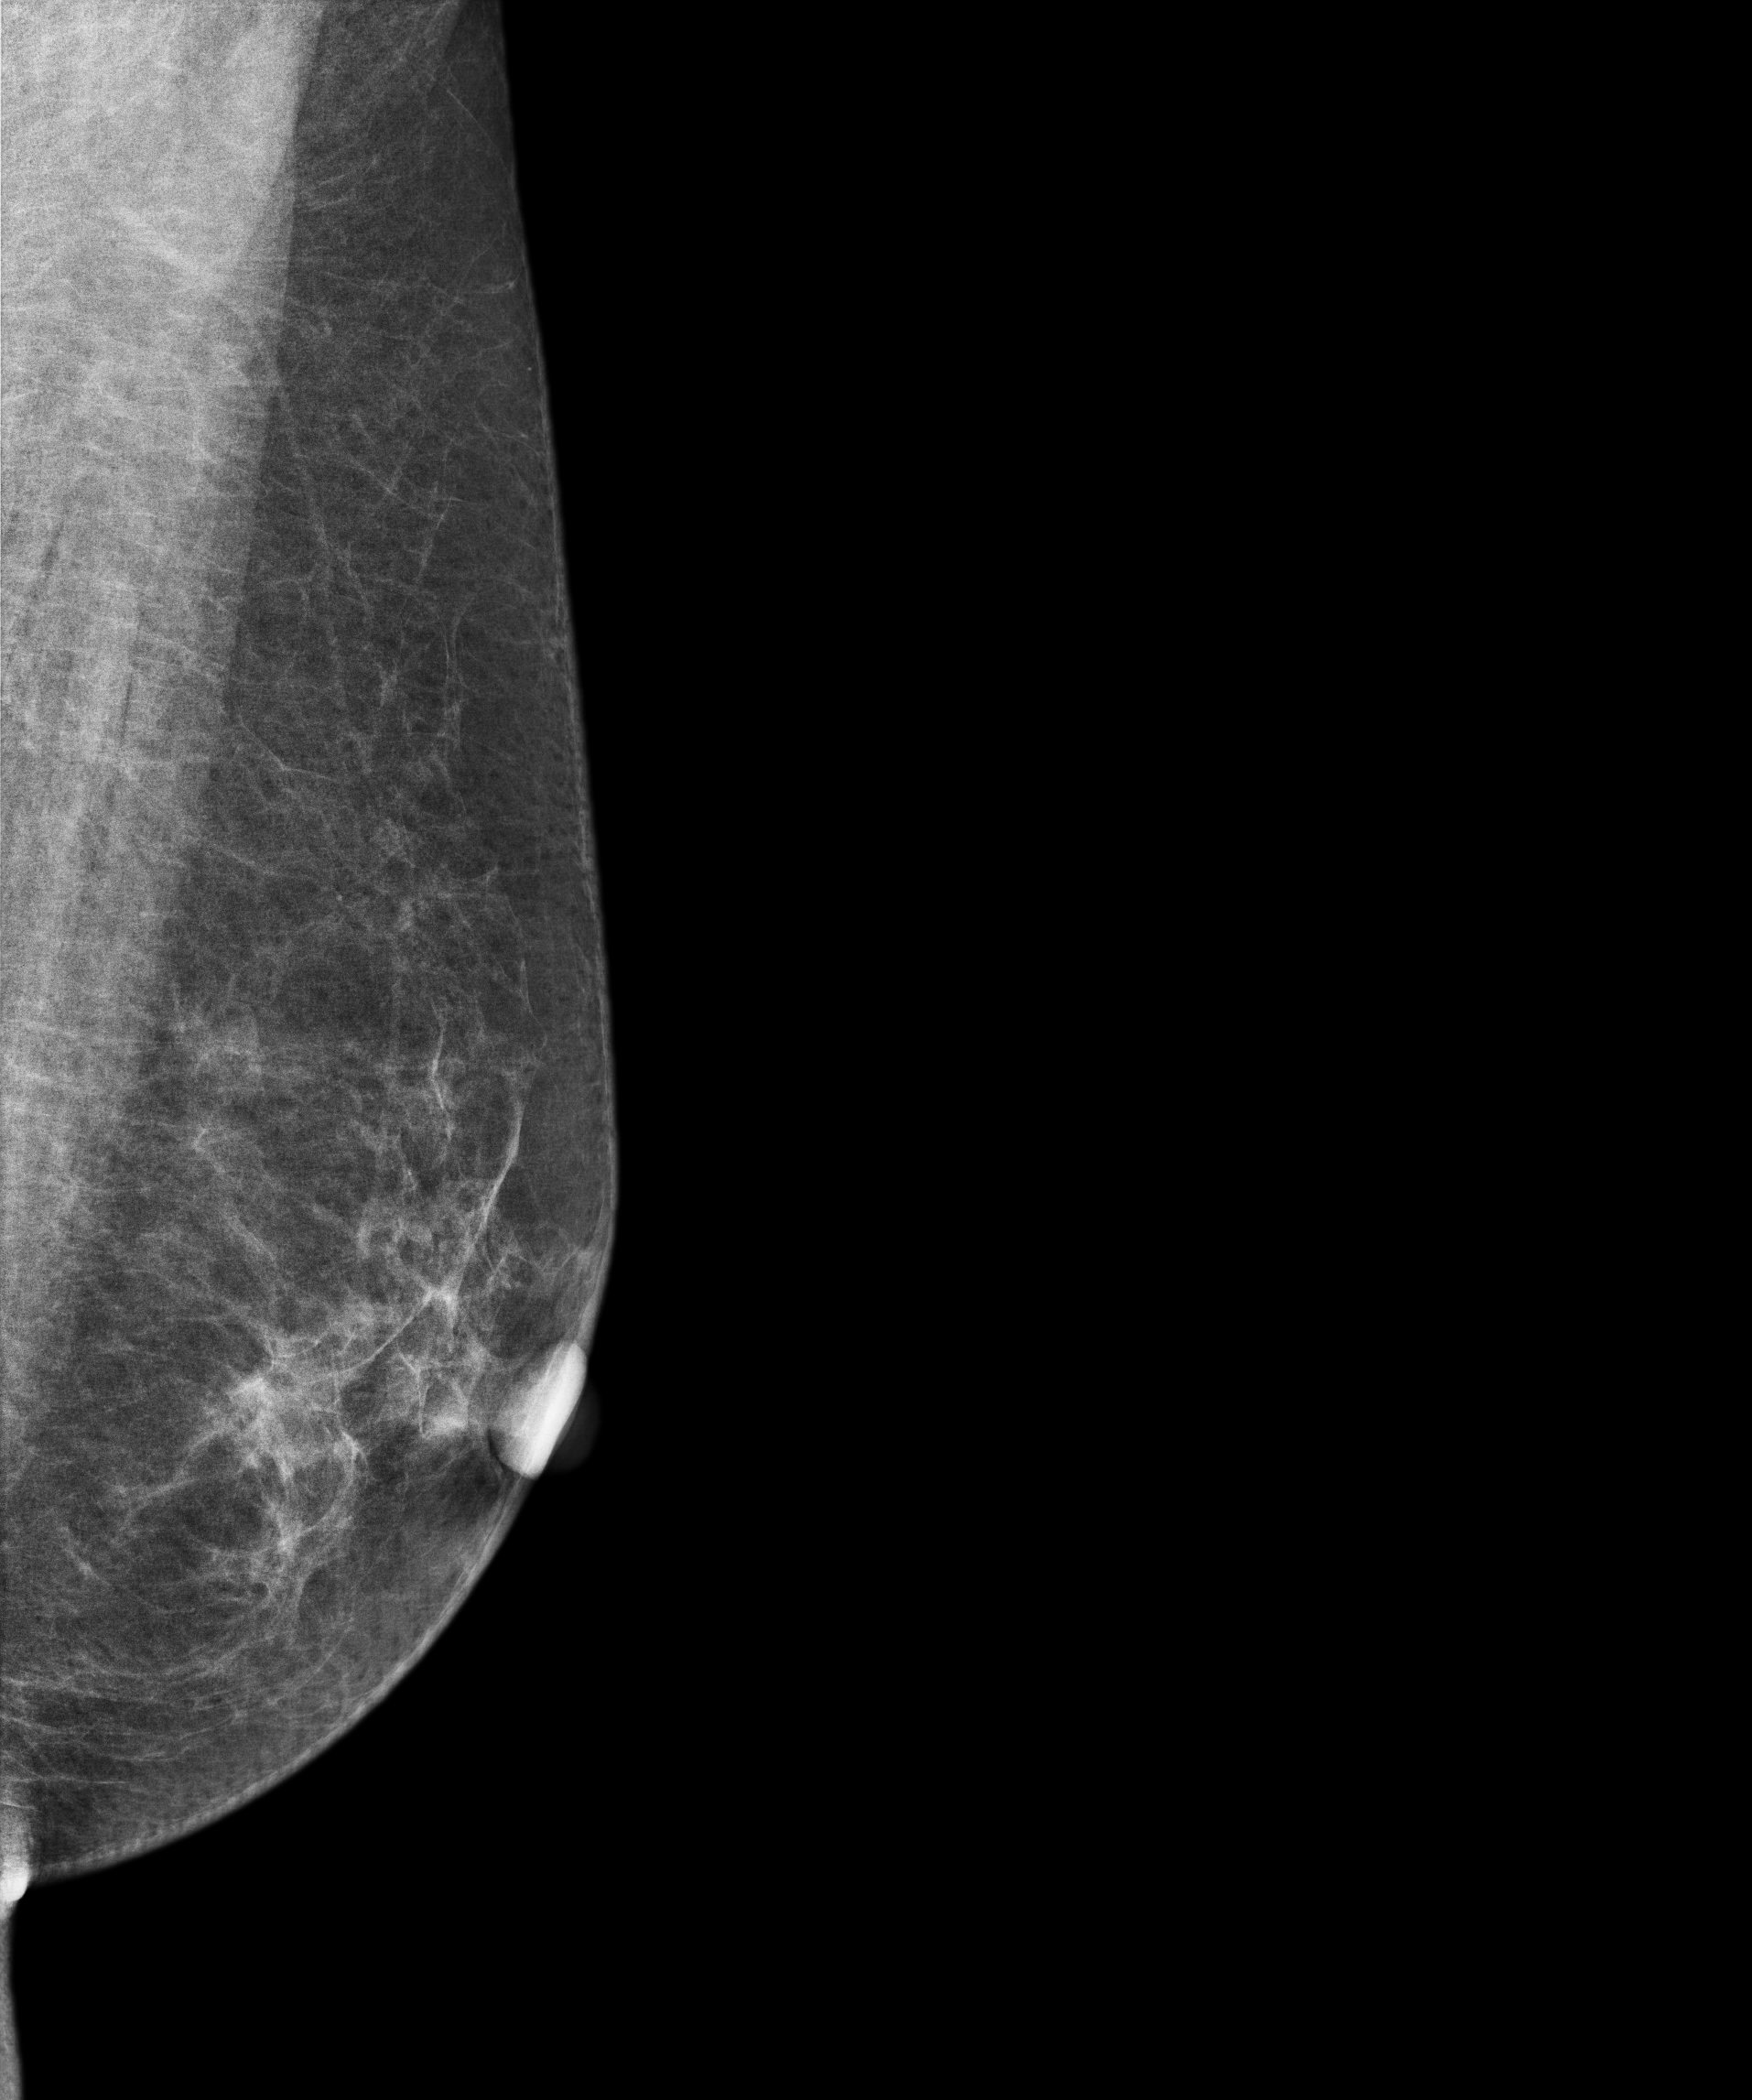
Mammogram — left medio-lateral oblique. Patient age 64.
Contralateral breast — no documented abnormality on this side.